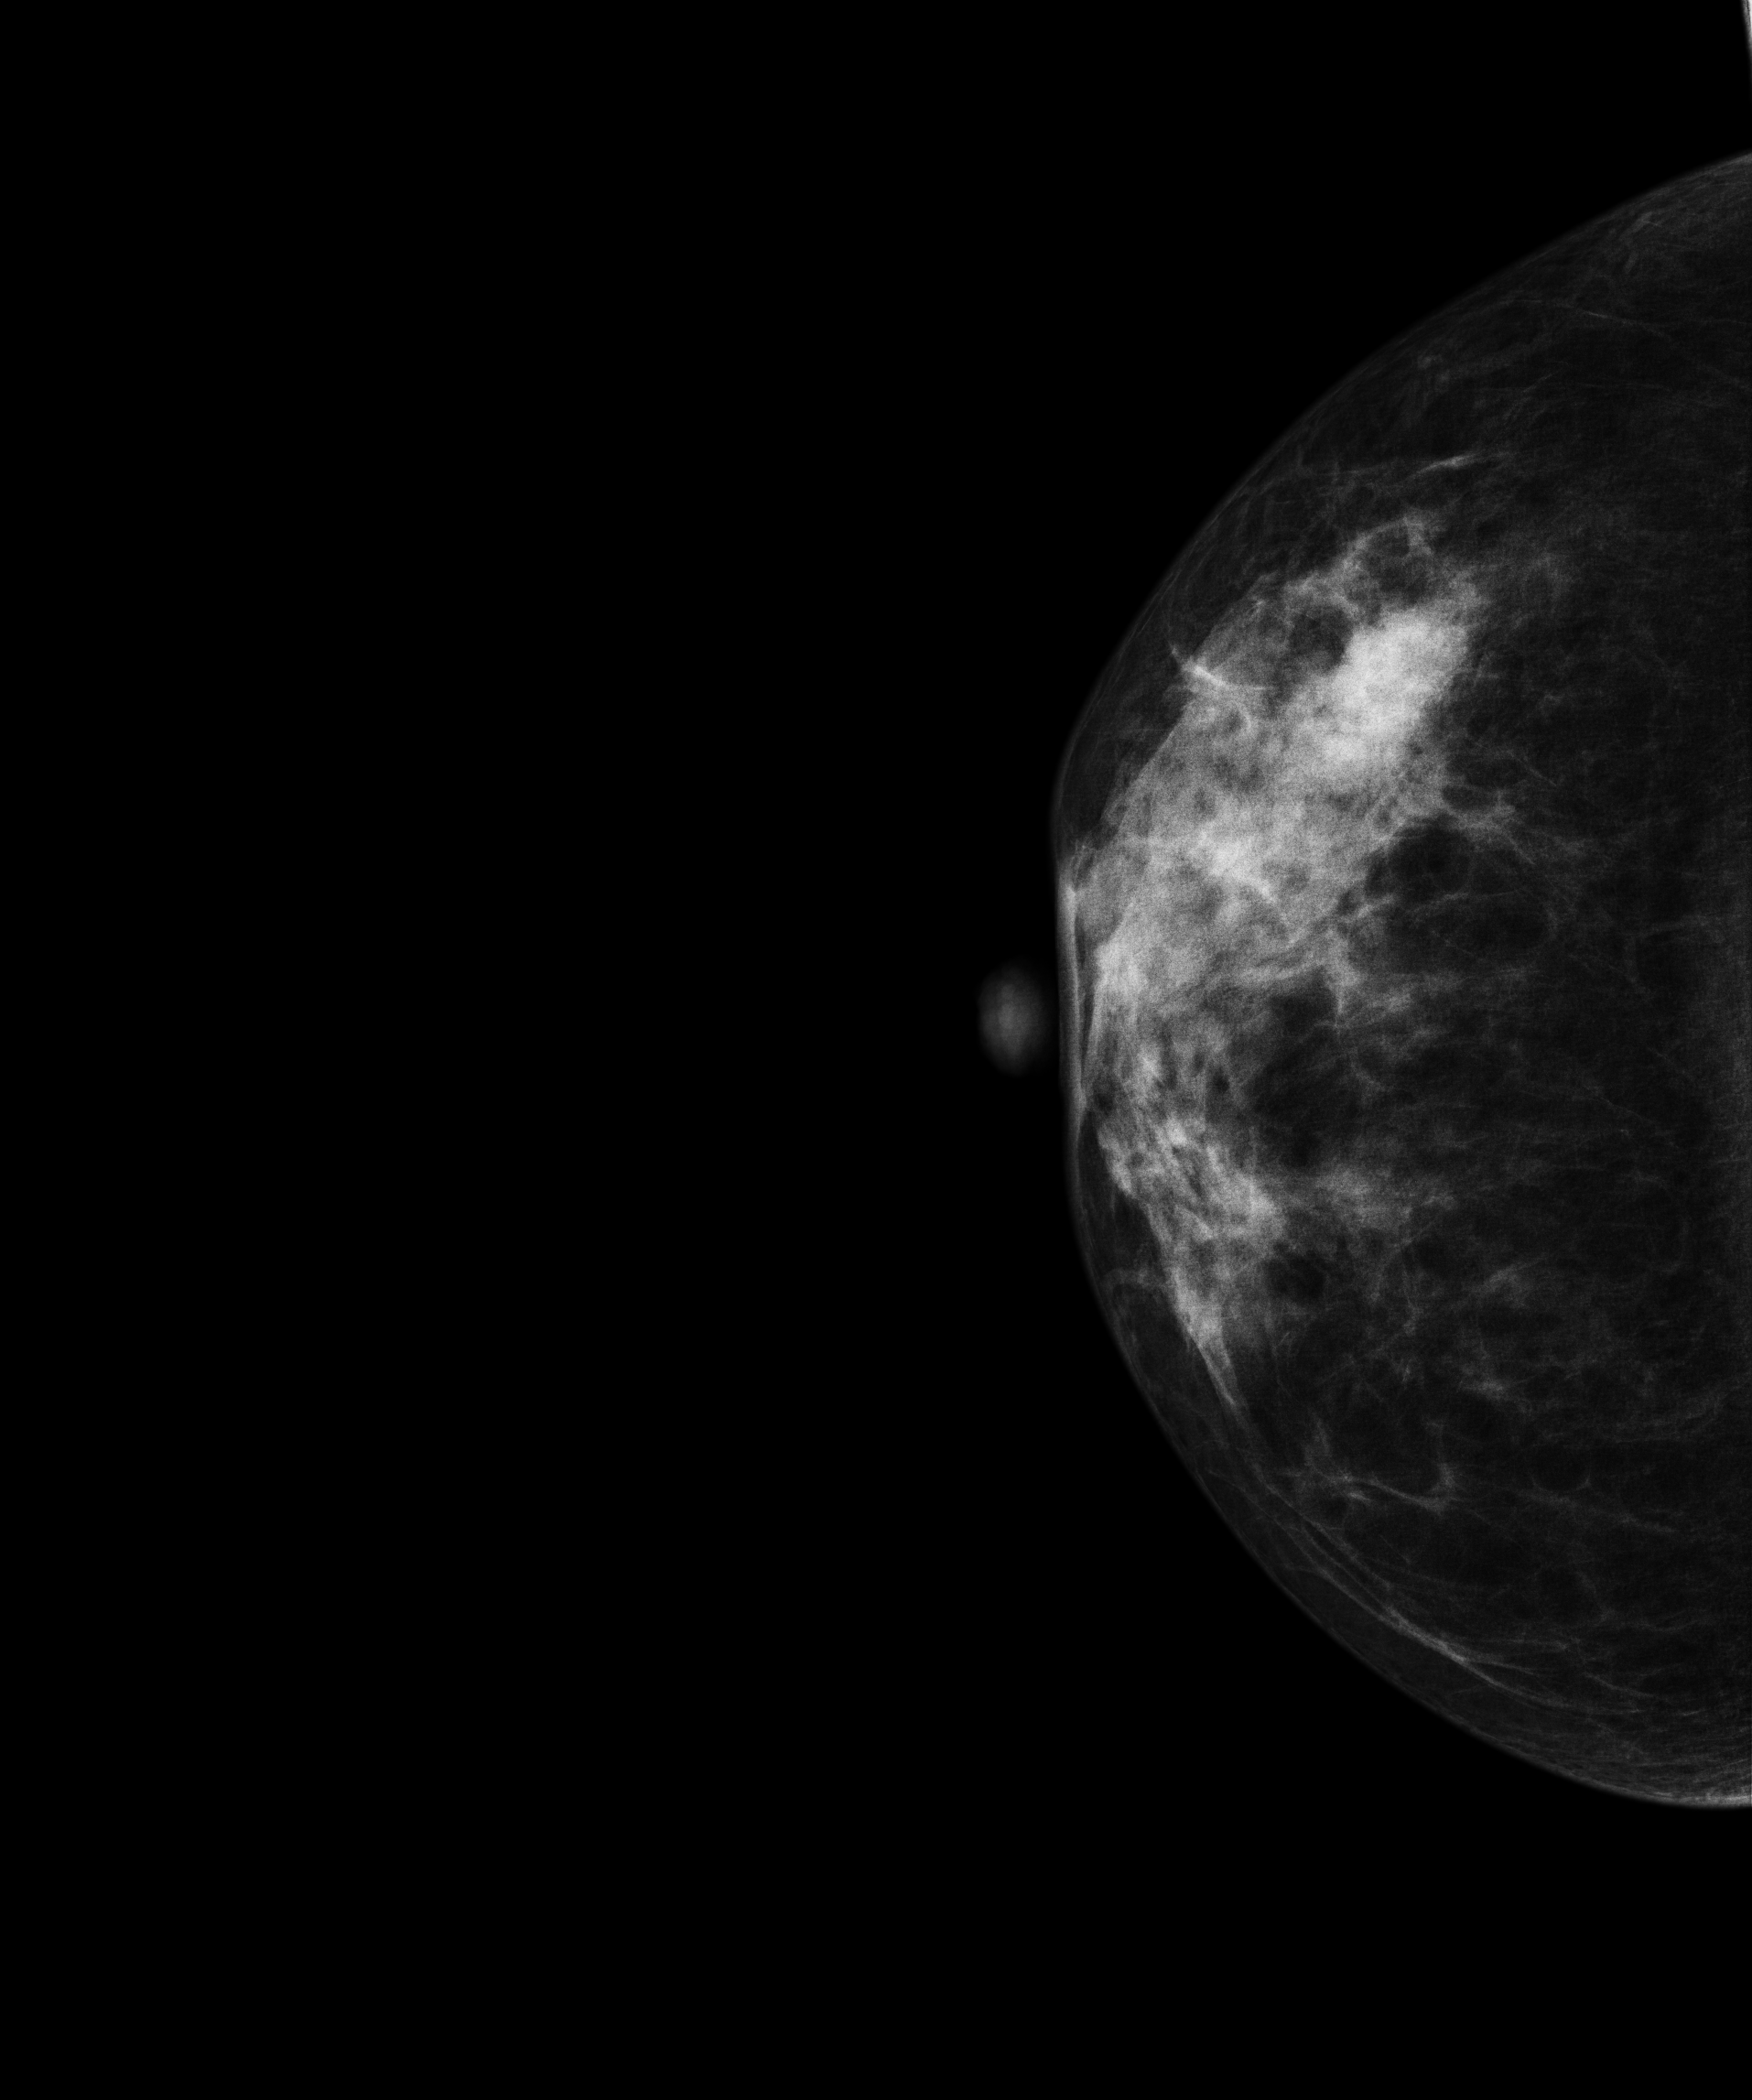
Mammogram — right cranio-caudal. 40-year-old patient.
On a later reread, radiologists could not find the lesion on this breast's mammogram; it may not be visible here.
This breast has a mass, pathology-confirmed benign.